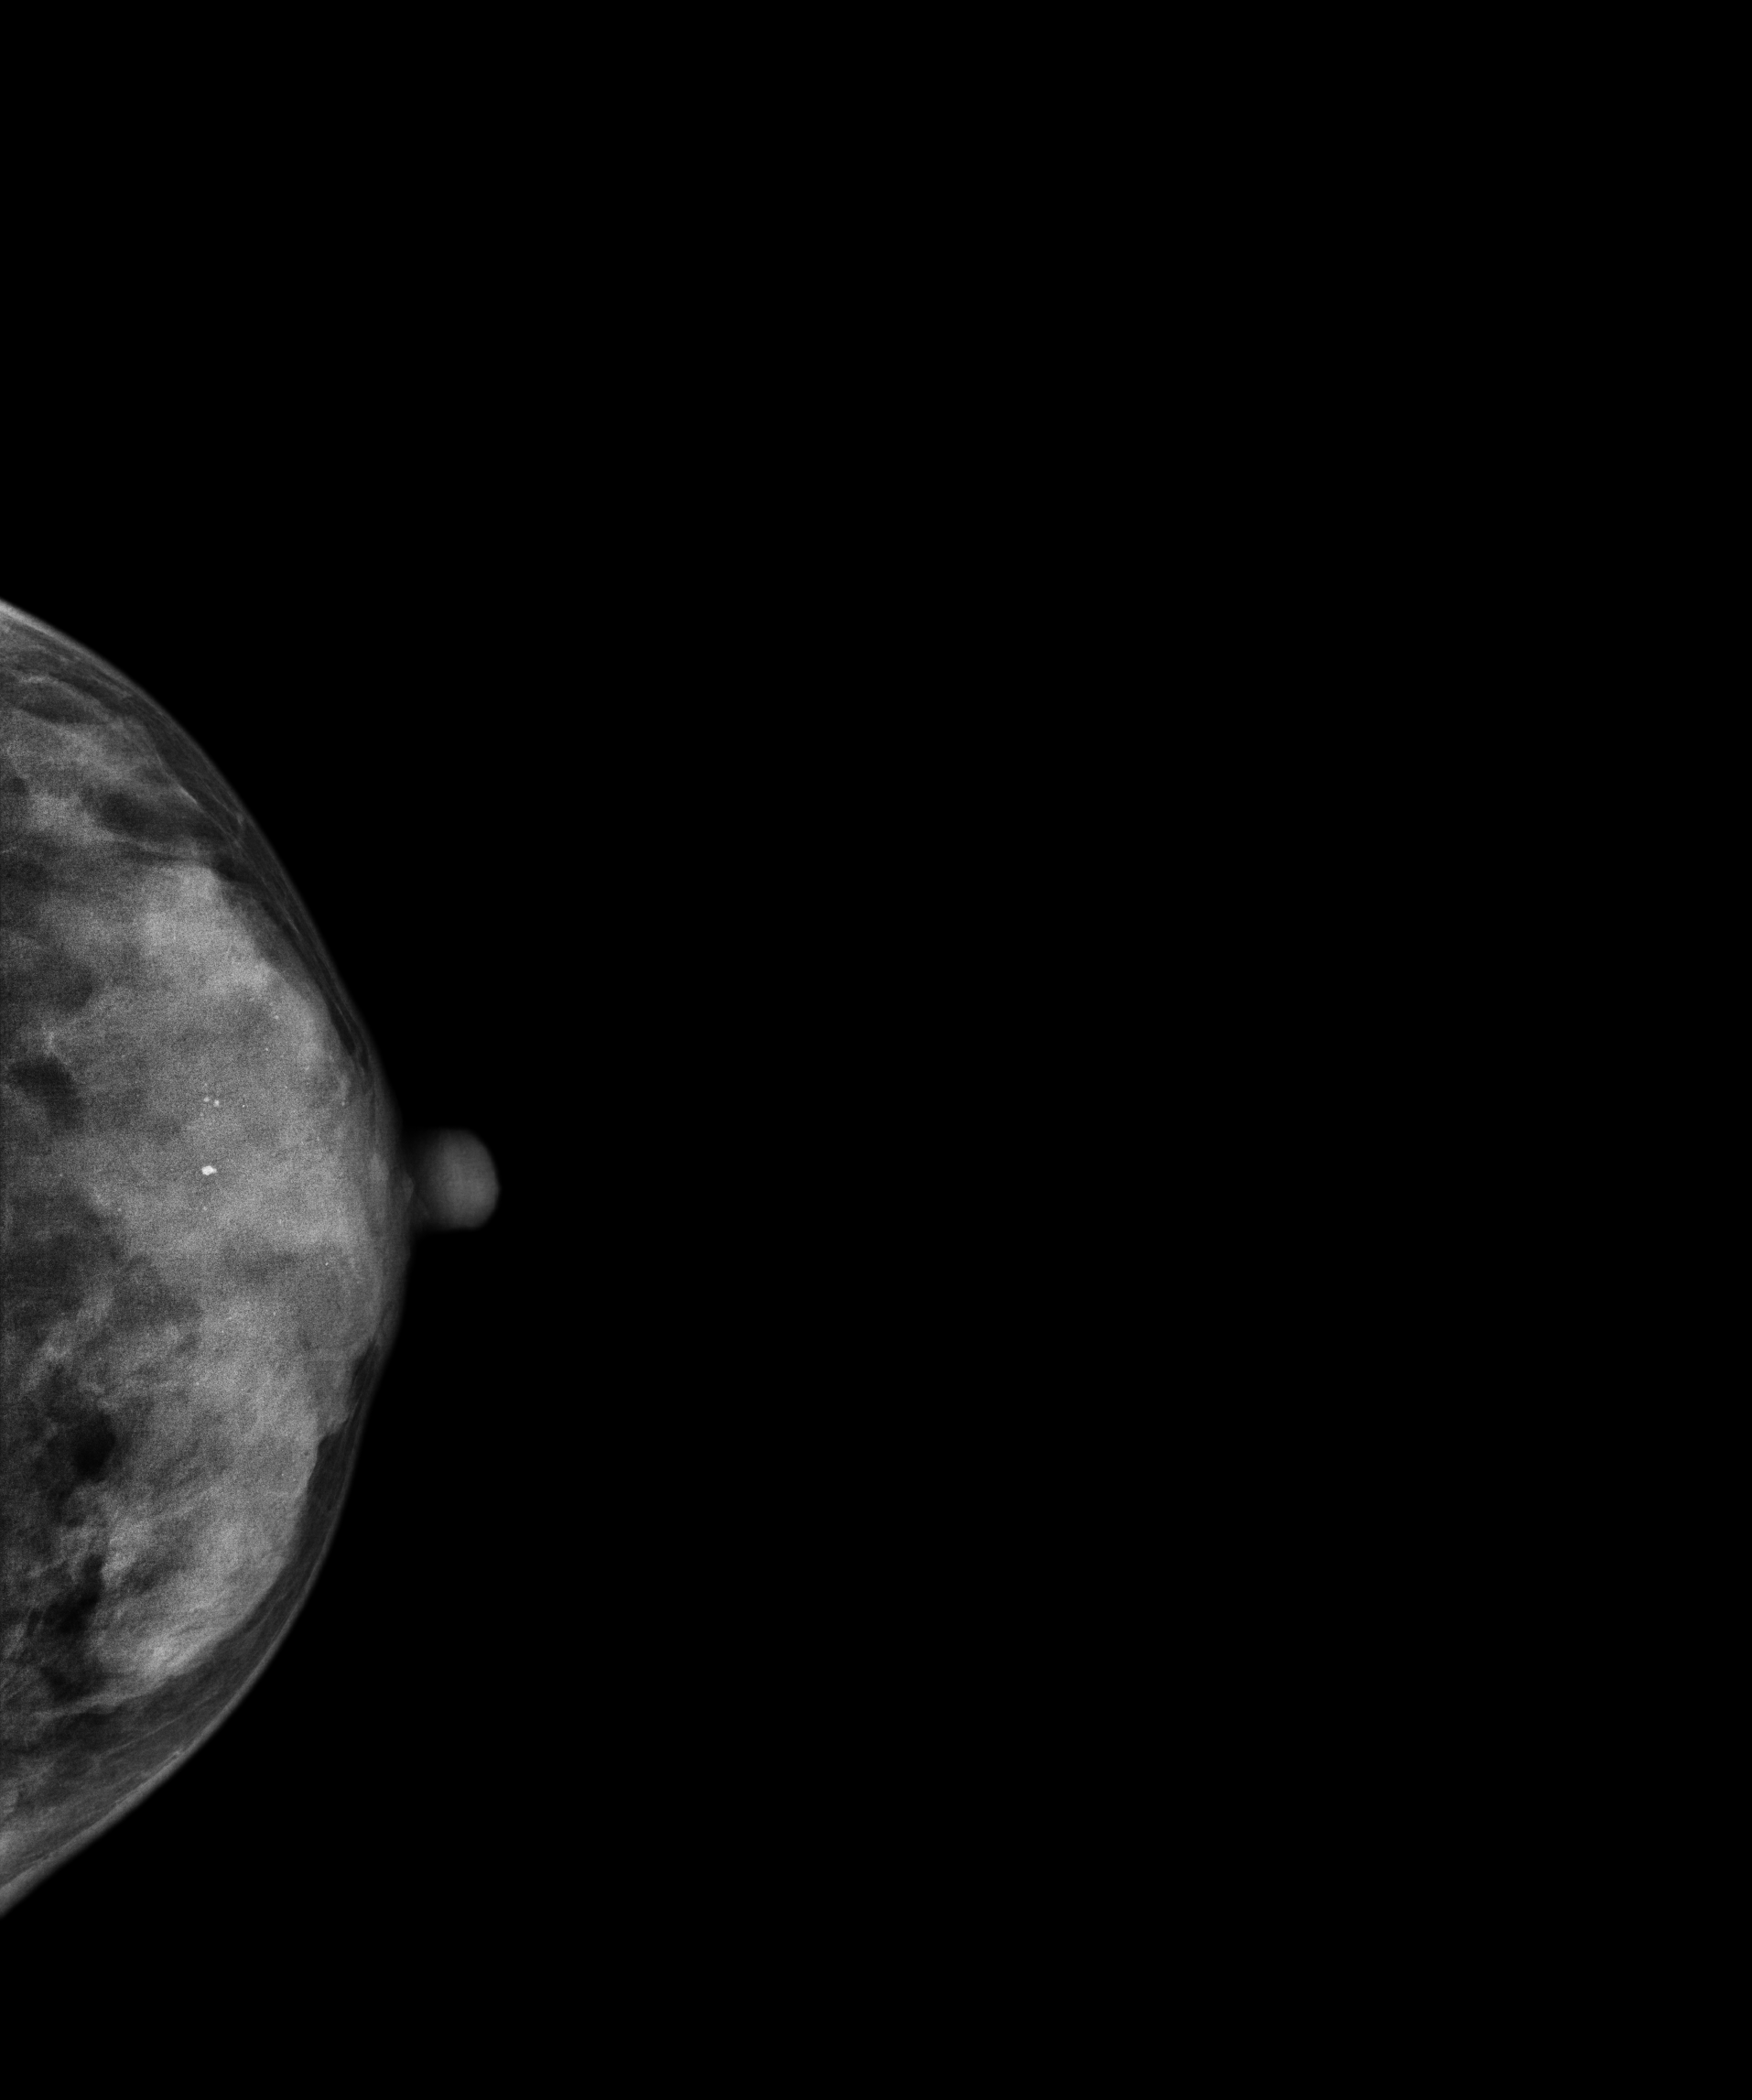
CC mammogram of the left breast. Patient age 41.
This breast has a mass and calcifications, pathology-confirmed benign.